Mammogram, left breast, cranio-caudal view. 52-year-old patient.
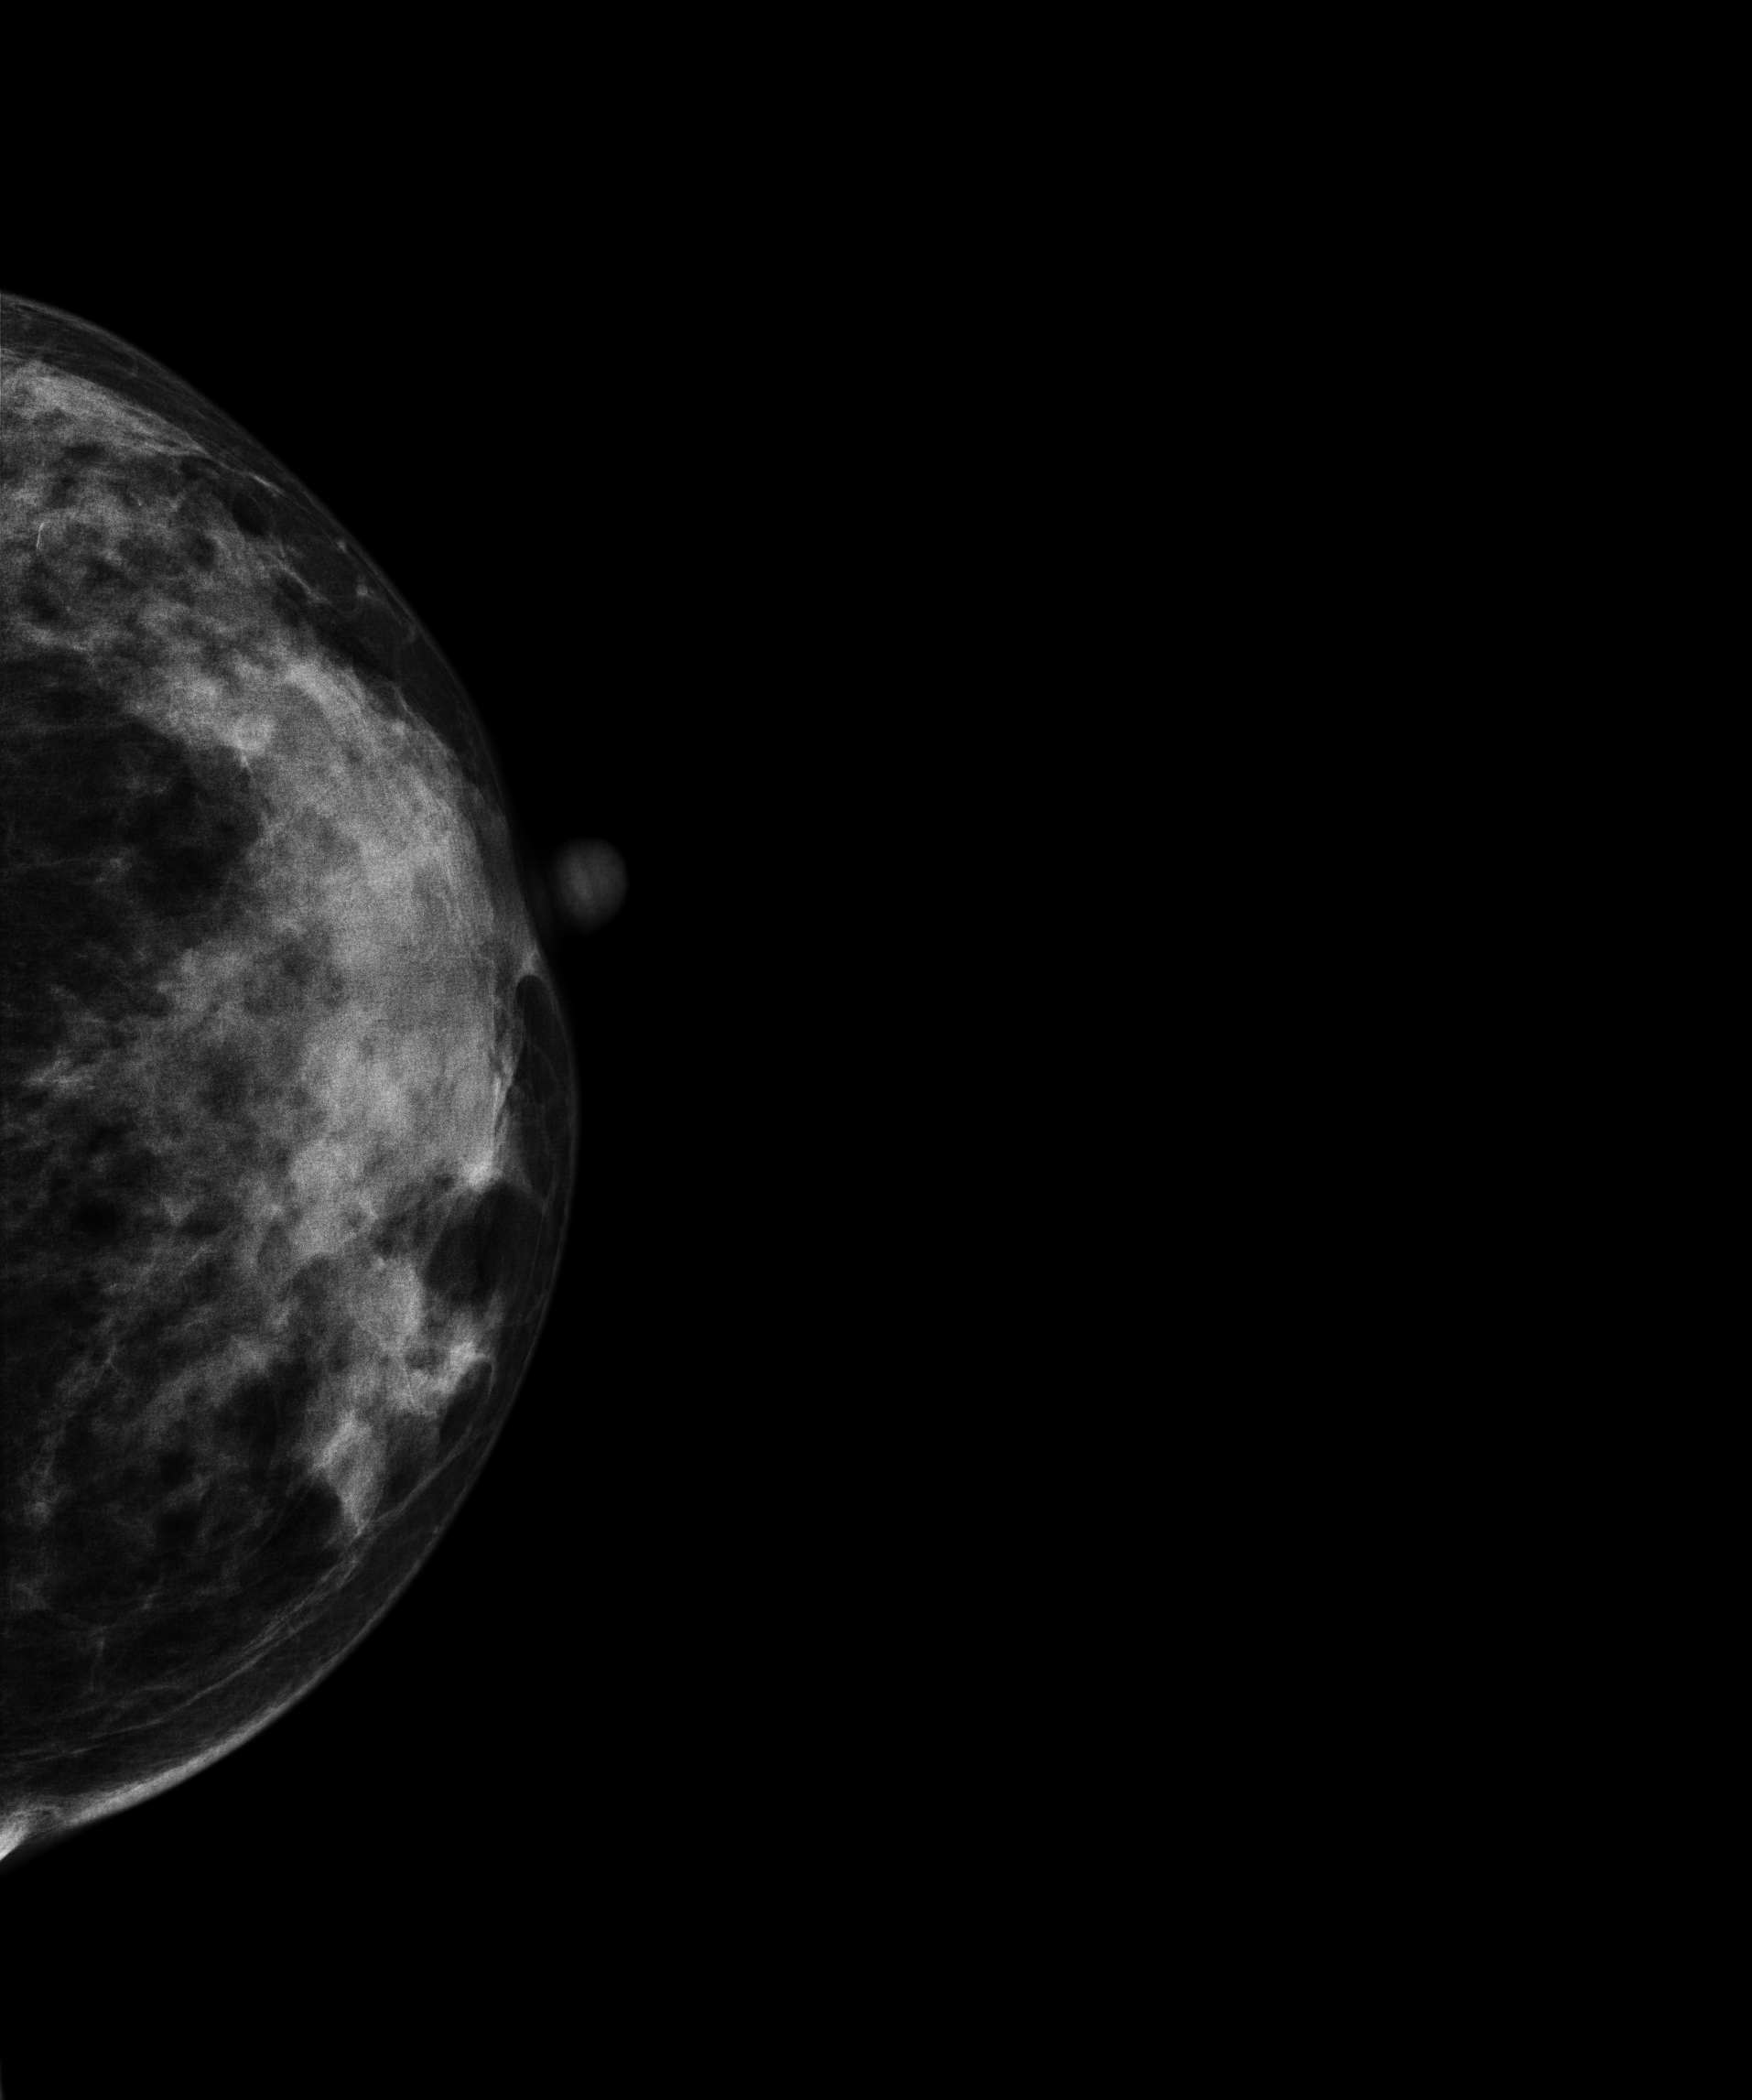
Contralateral breast — no documented abnormality on this side.